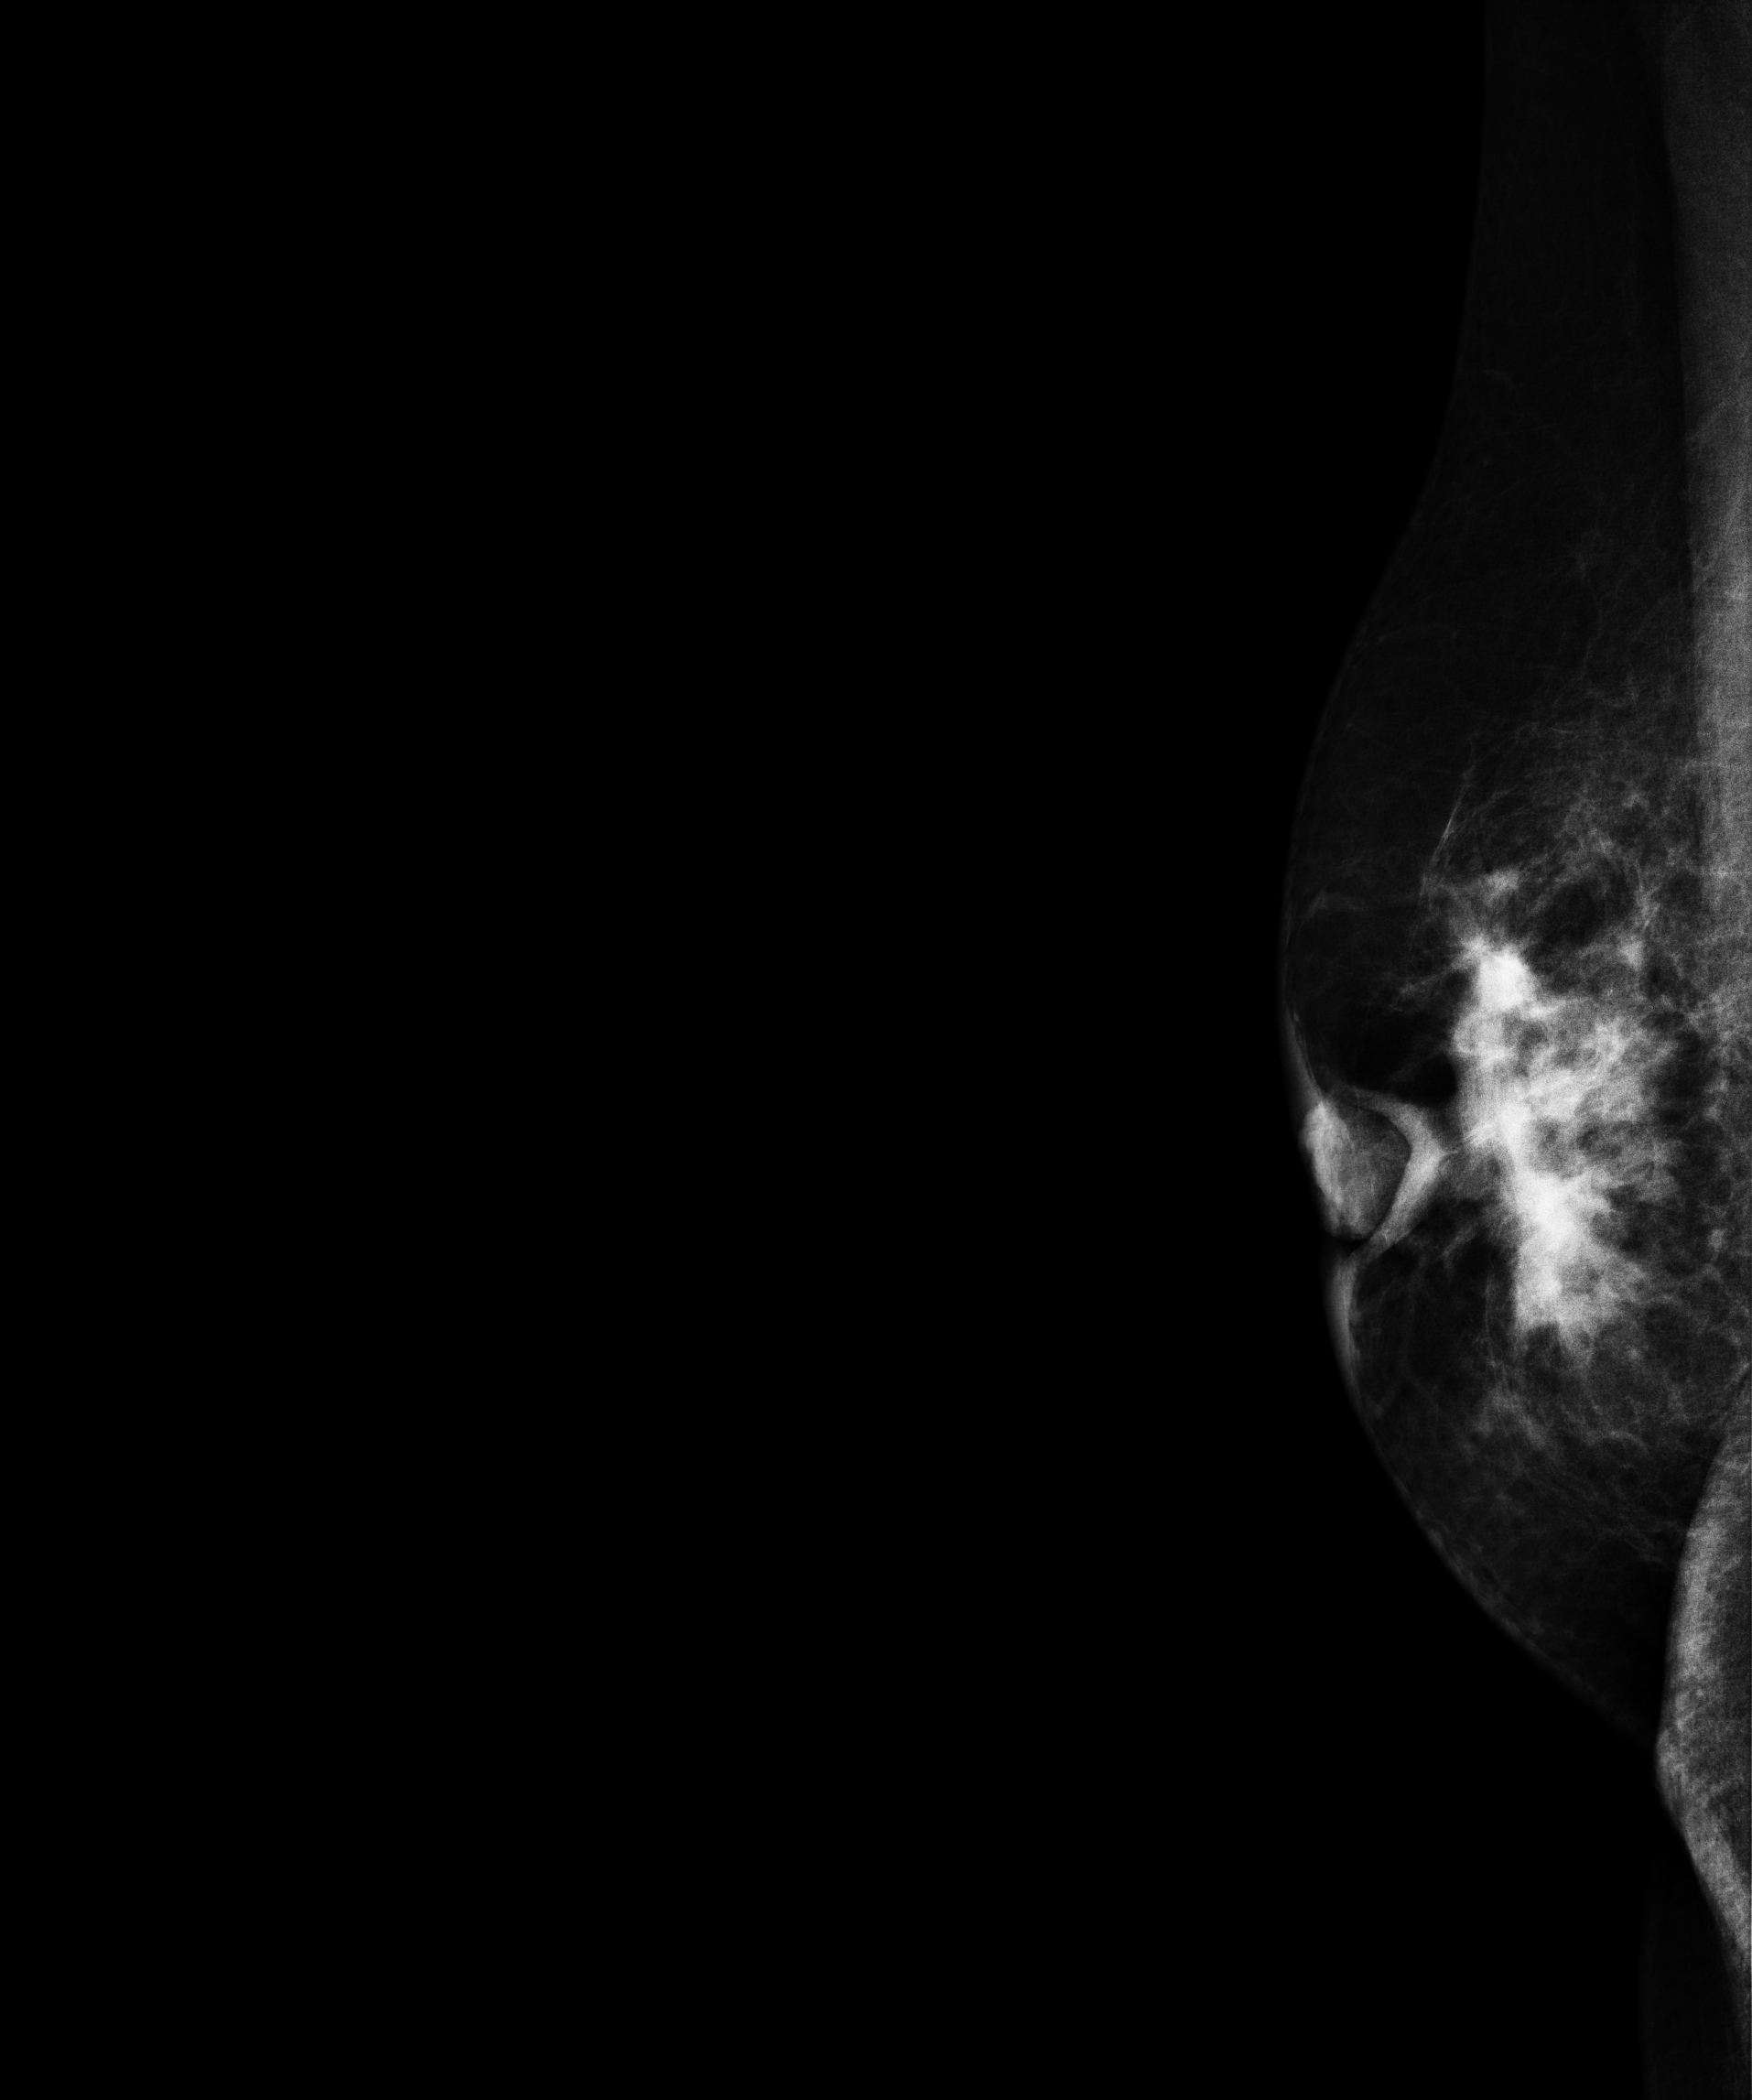
Medio-lateral oblique mammogram of the right breast. 54-year-old patient.
This breast has a mass, histologically confirmed malignant.